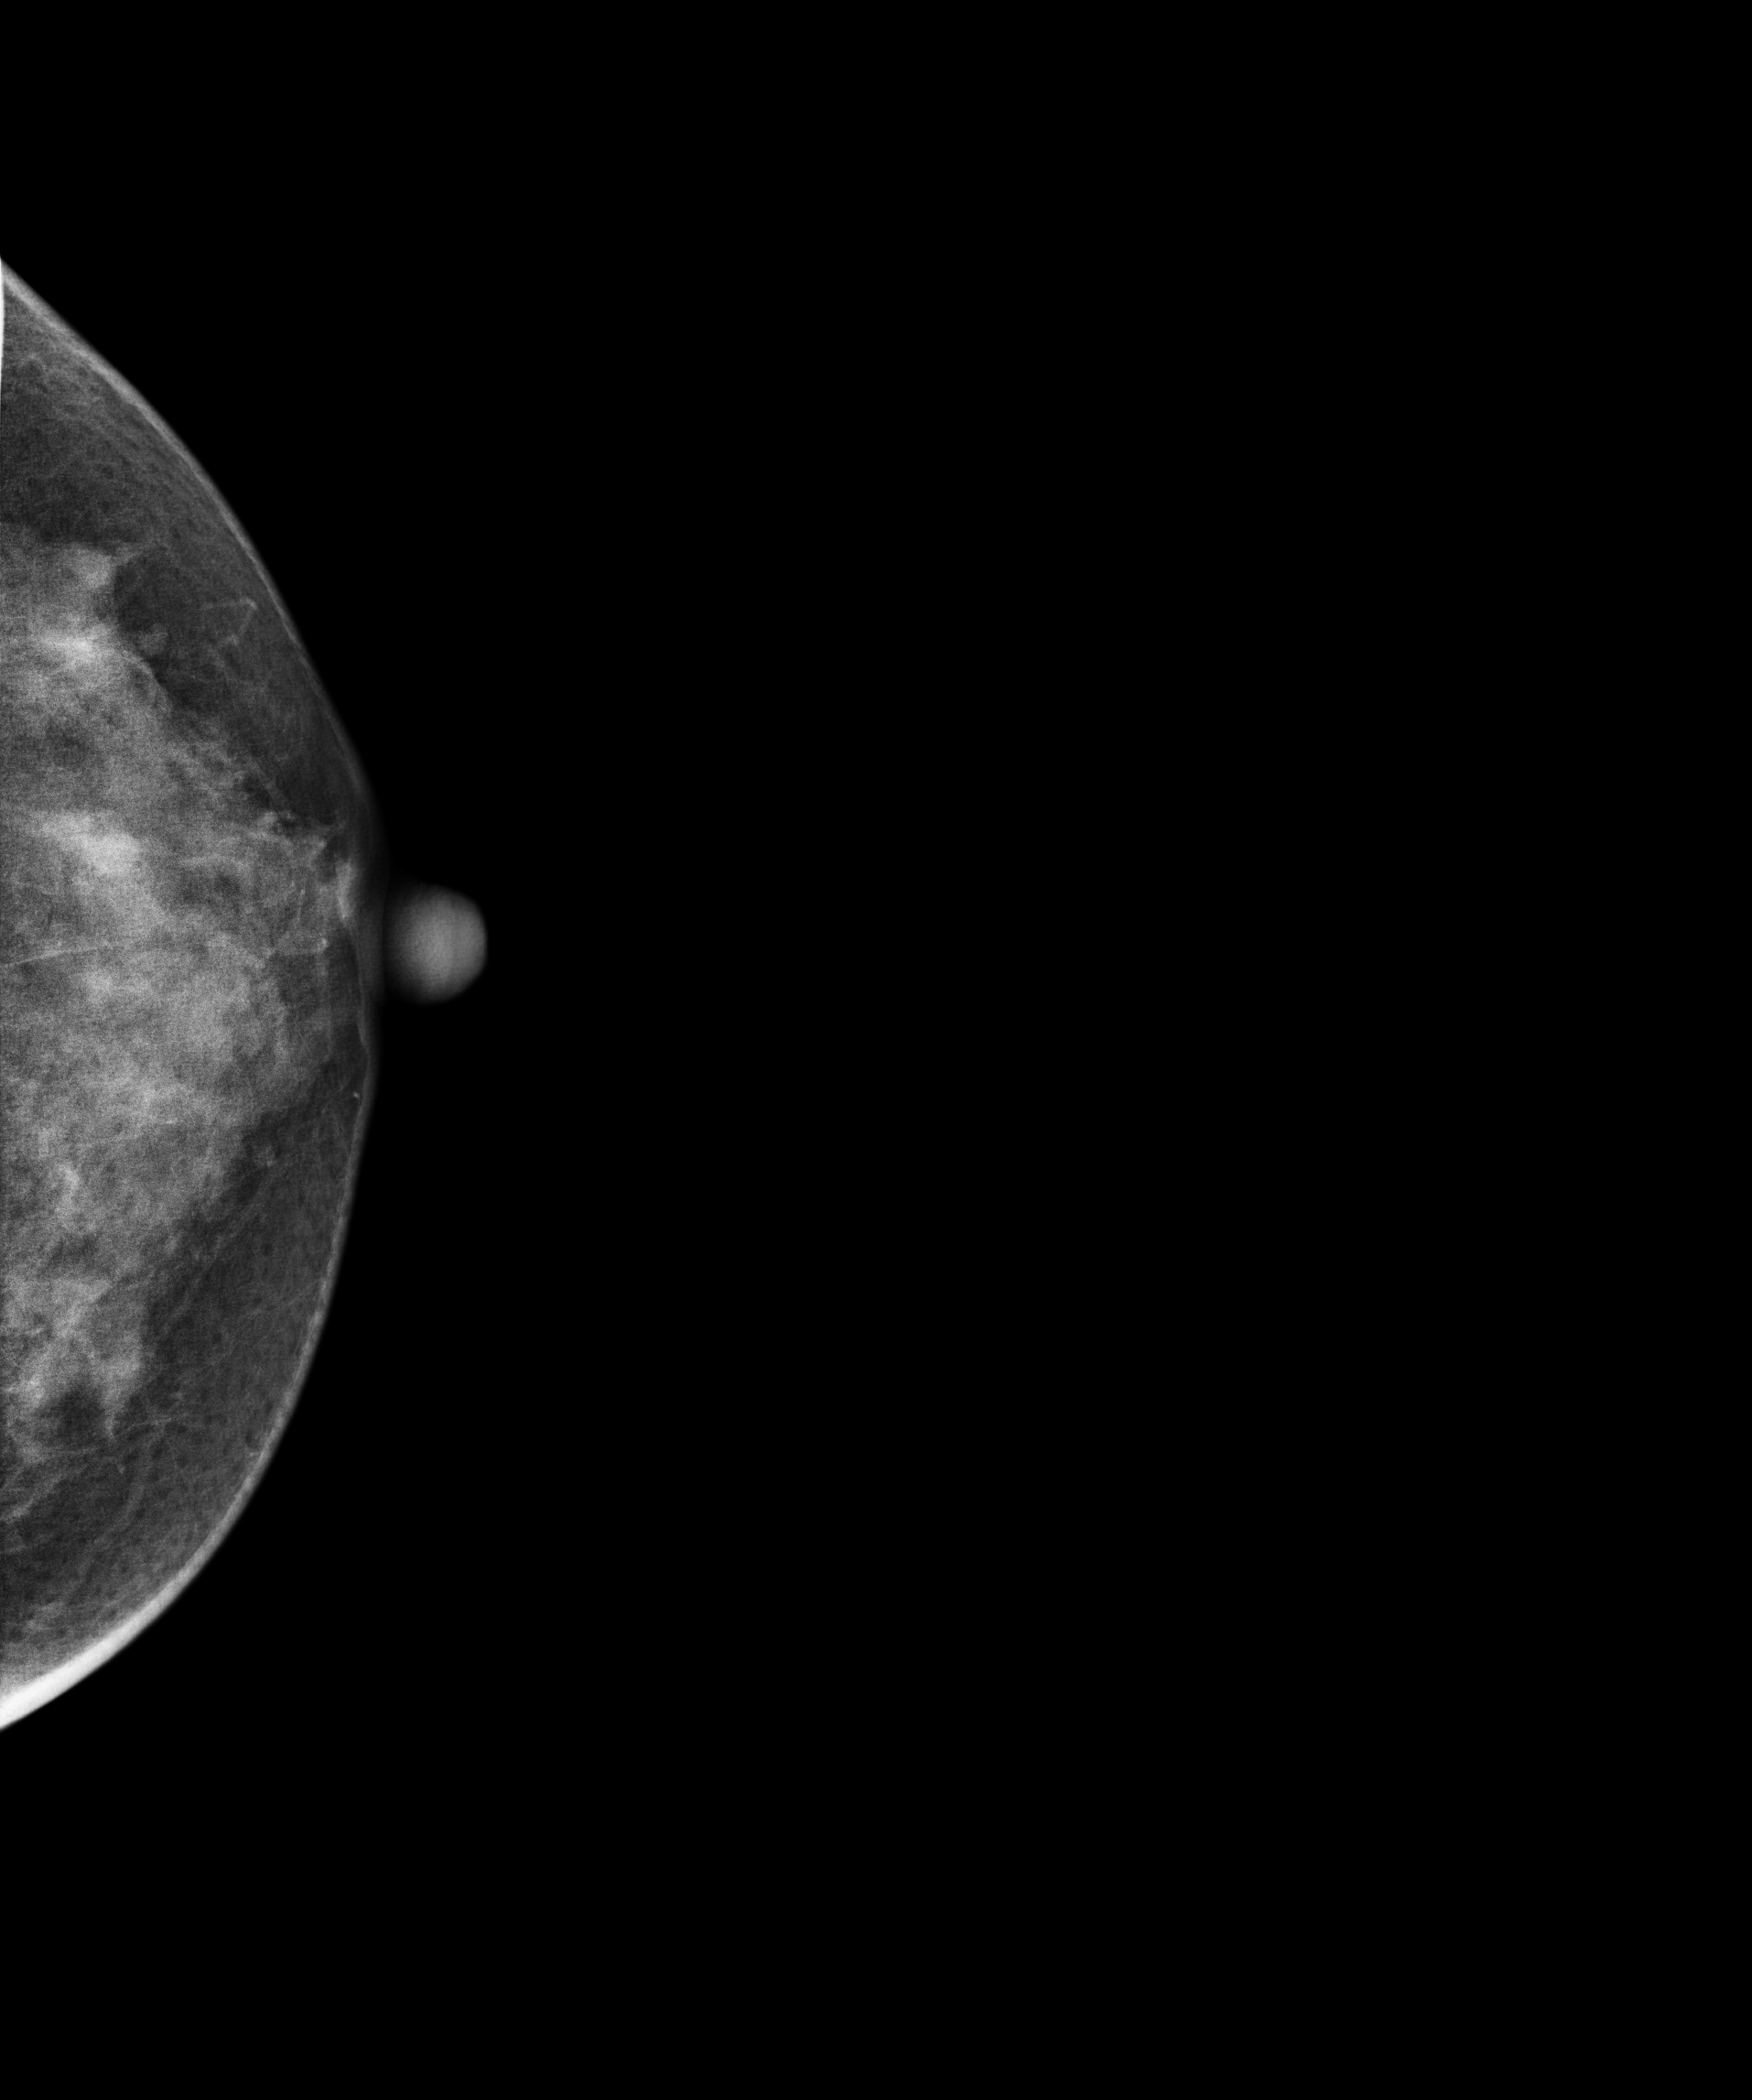
Mammogram, left breast, cranio-caudal view. 43-year-old patient.
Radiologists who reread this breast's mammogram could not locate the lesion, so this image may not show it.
This breast has a mass, pathology-confirmed benign.